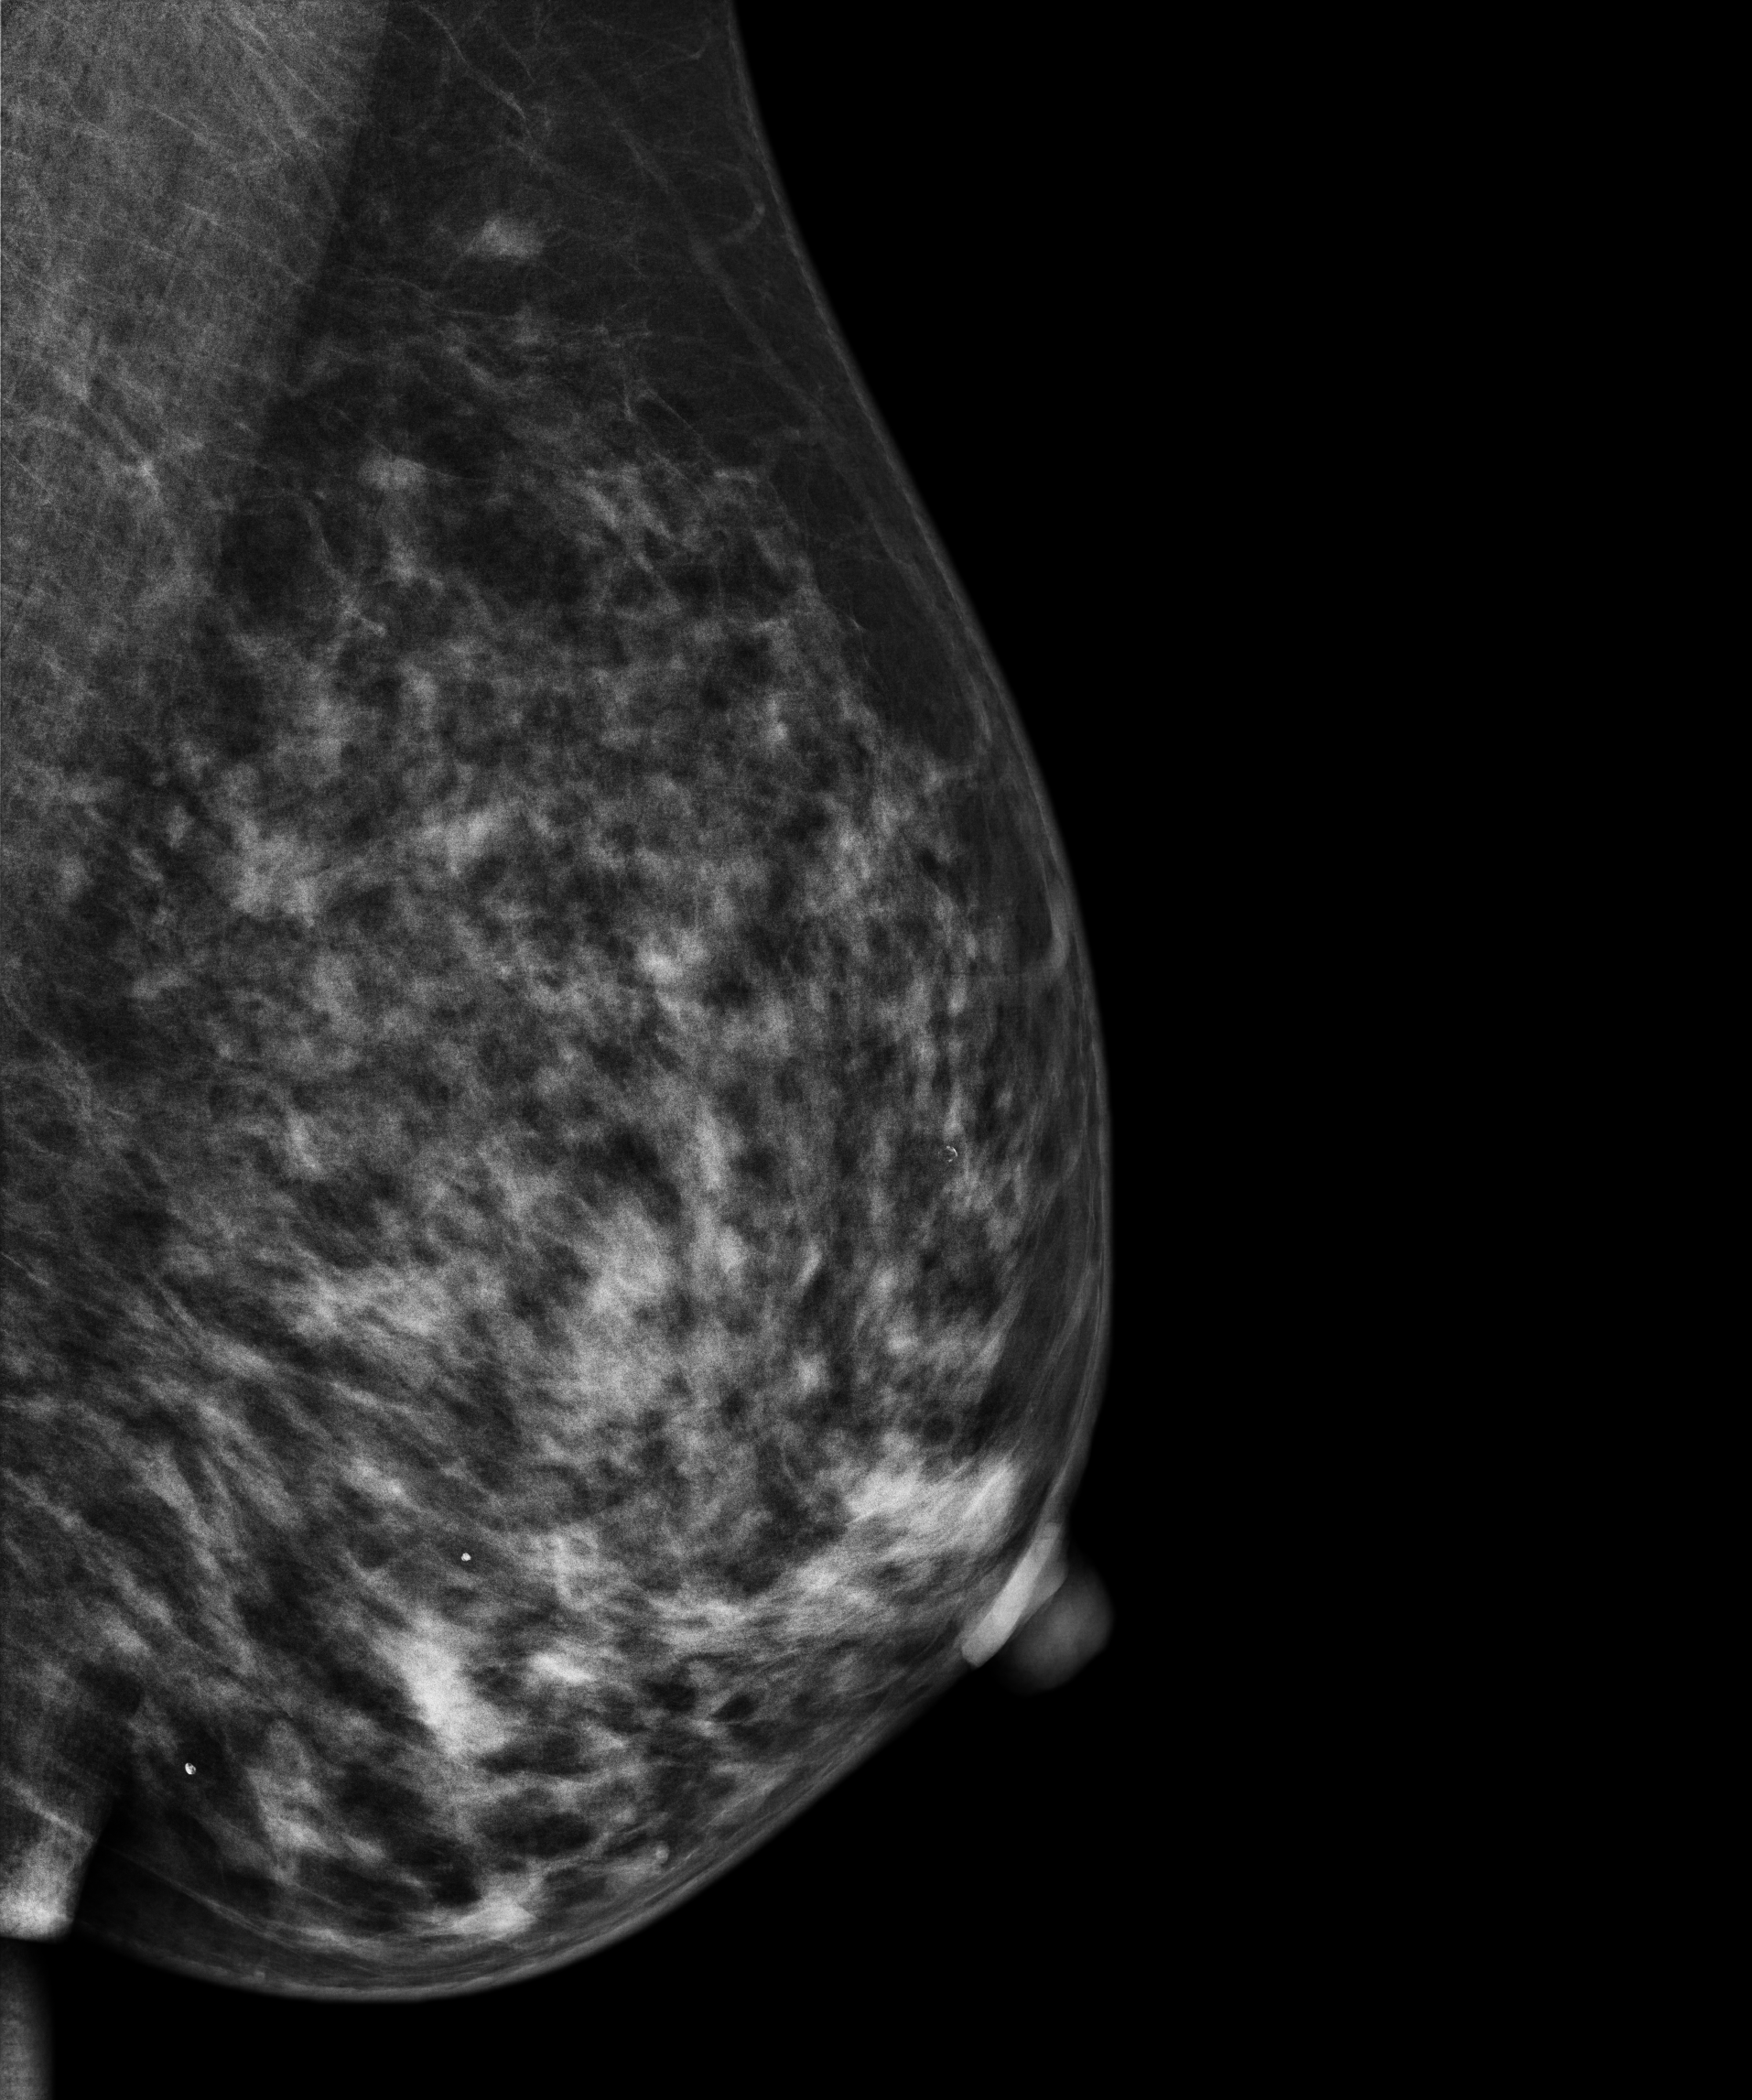
Digital mammography. Left breast, medio-lateral oblique projection. Patient age 51.
Contralateral breast — no documented abnormality on this side.